Mammogram, left breast, CC view. Patient age 51.
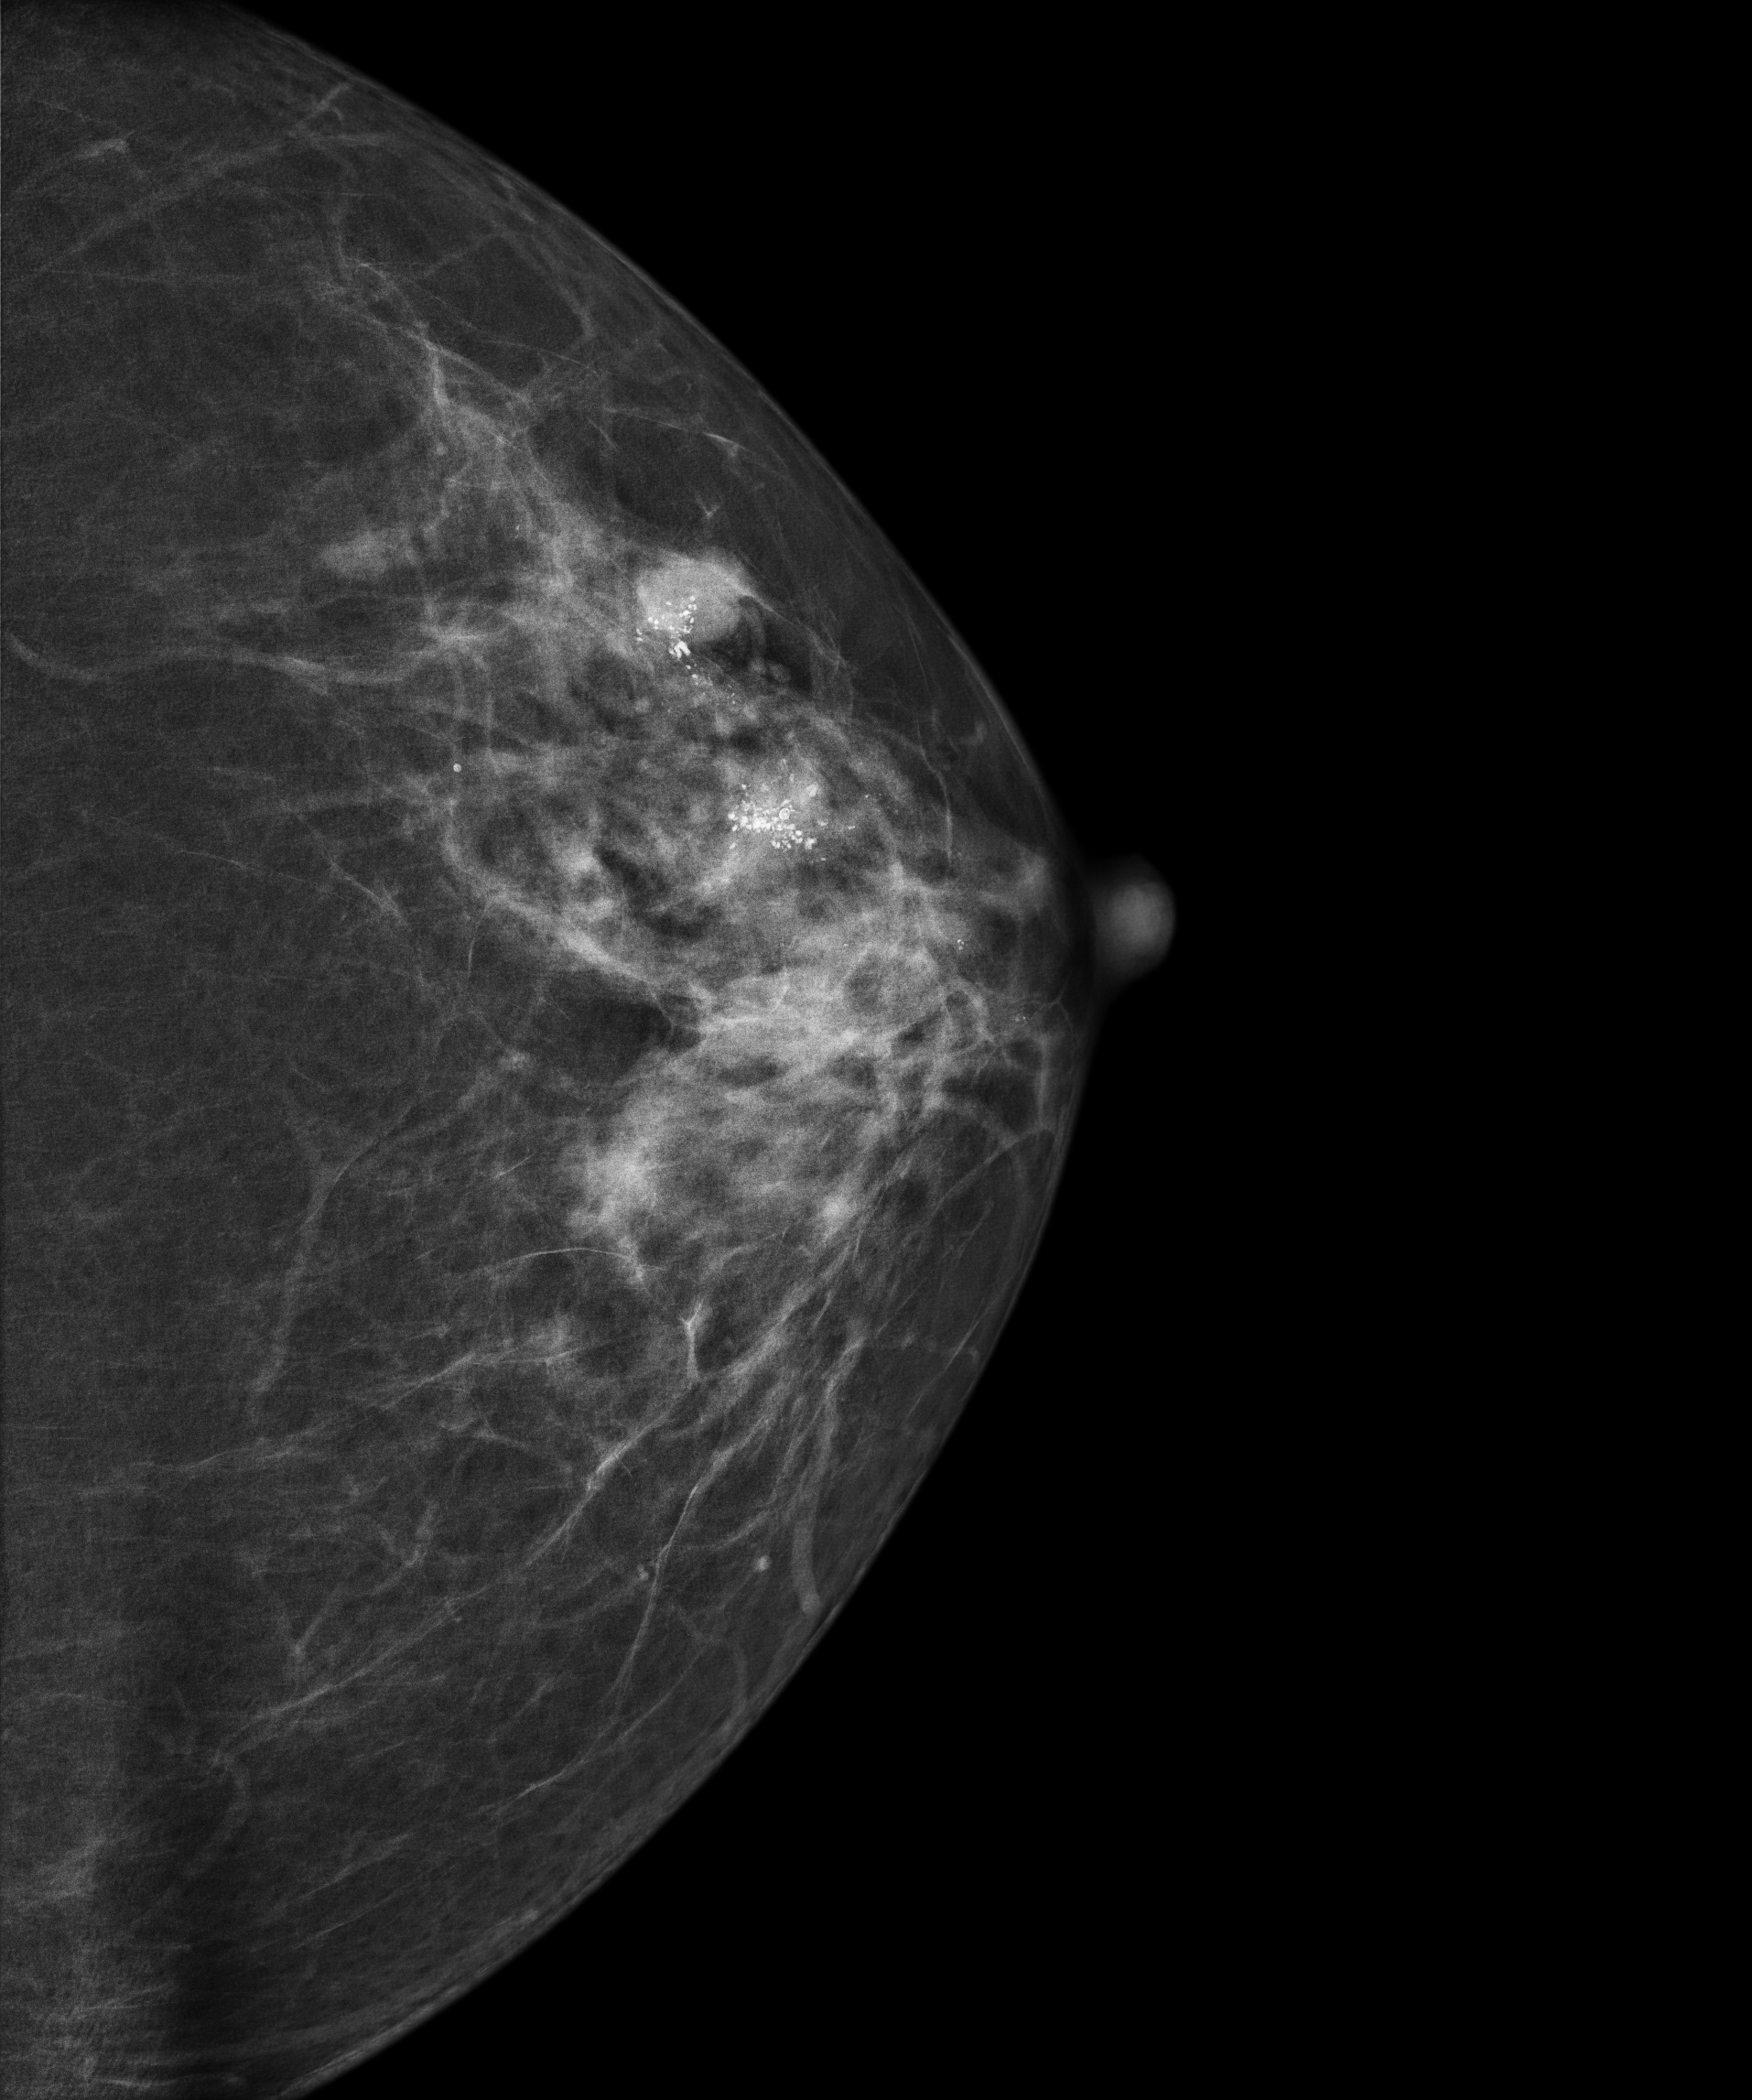
This breast has a mass and calcifications, biopsy-confirmed malignant. Molecular subtype: luminal A.